Digital mammography. Right breast, cranio-caudal projection. 41 y/o patient.
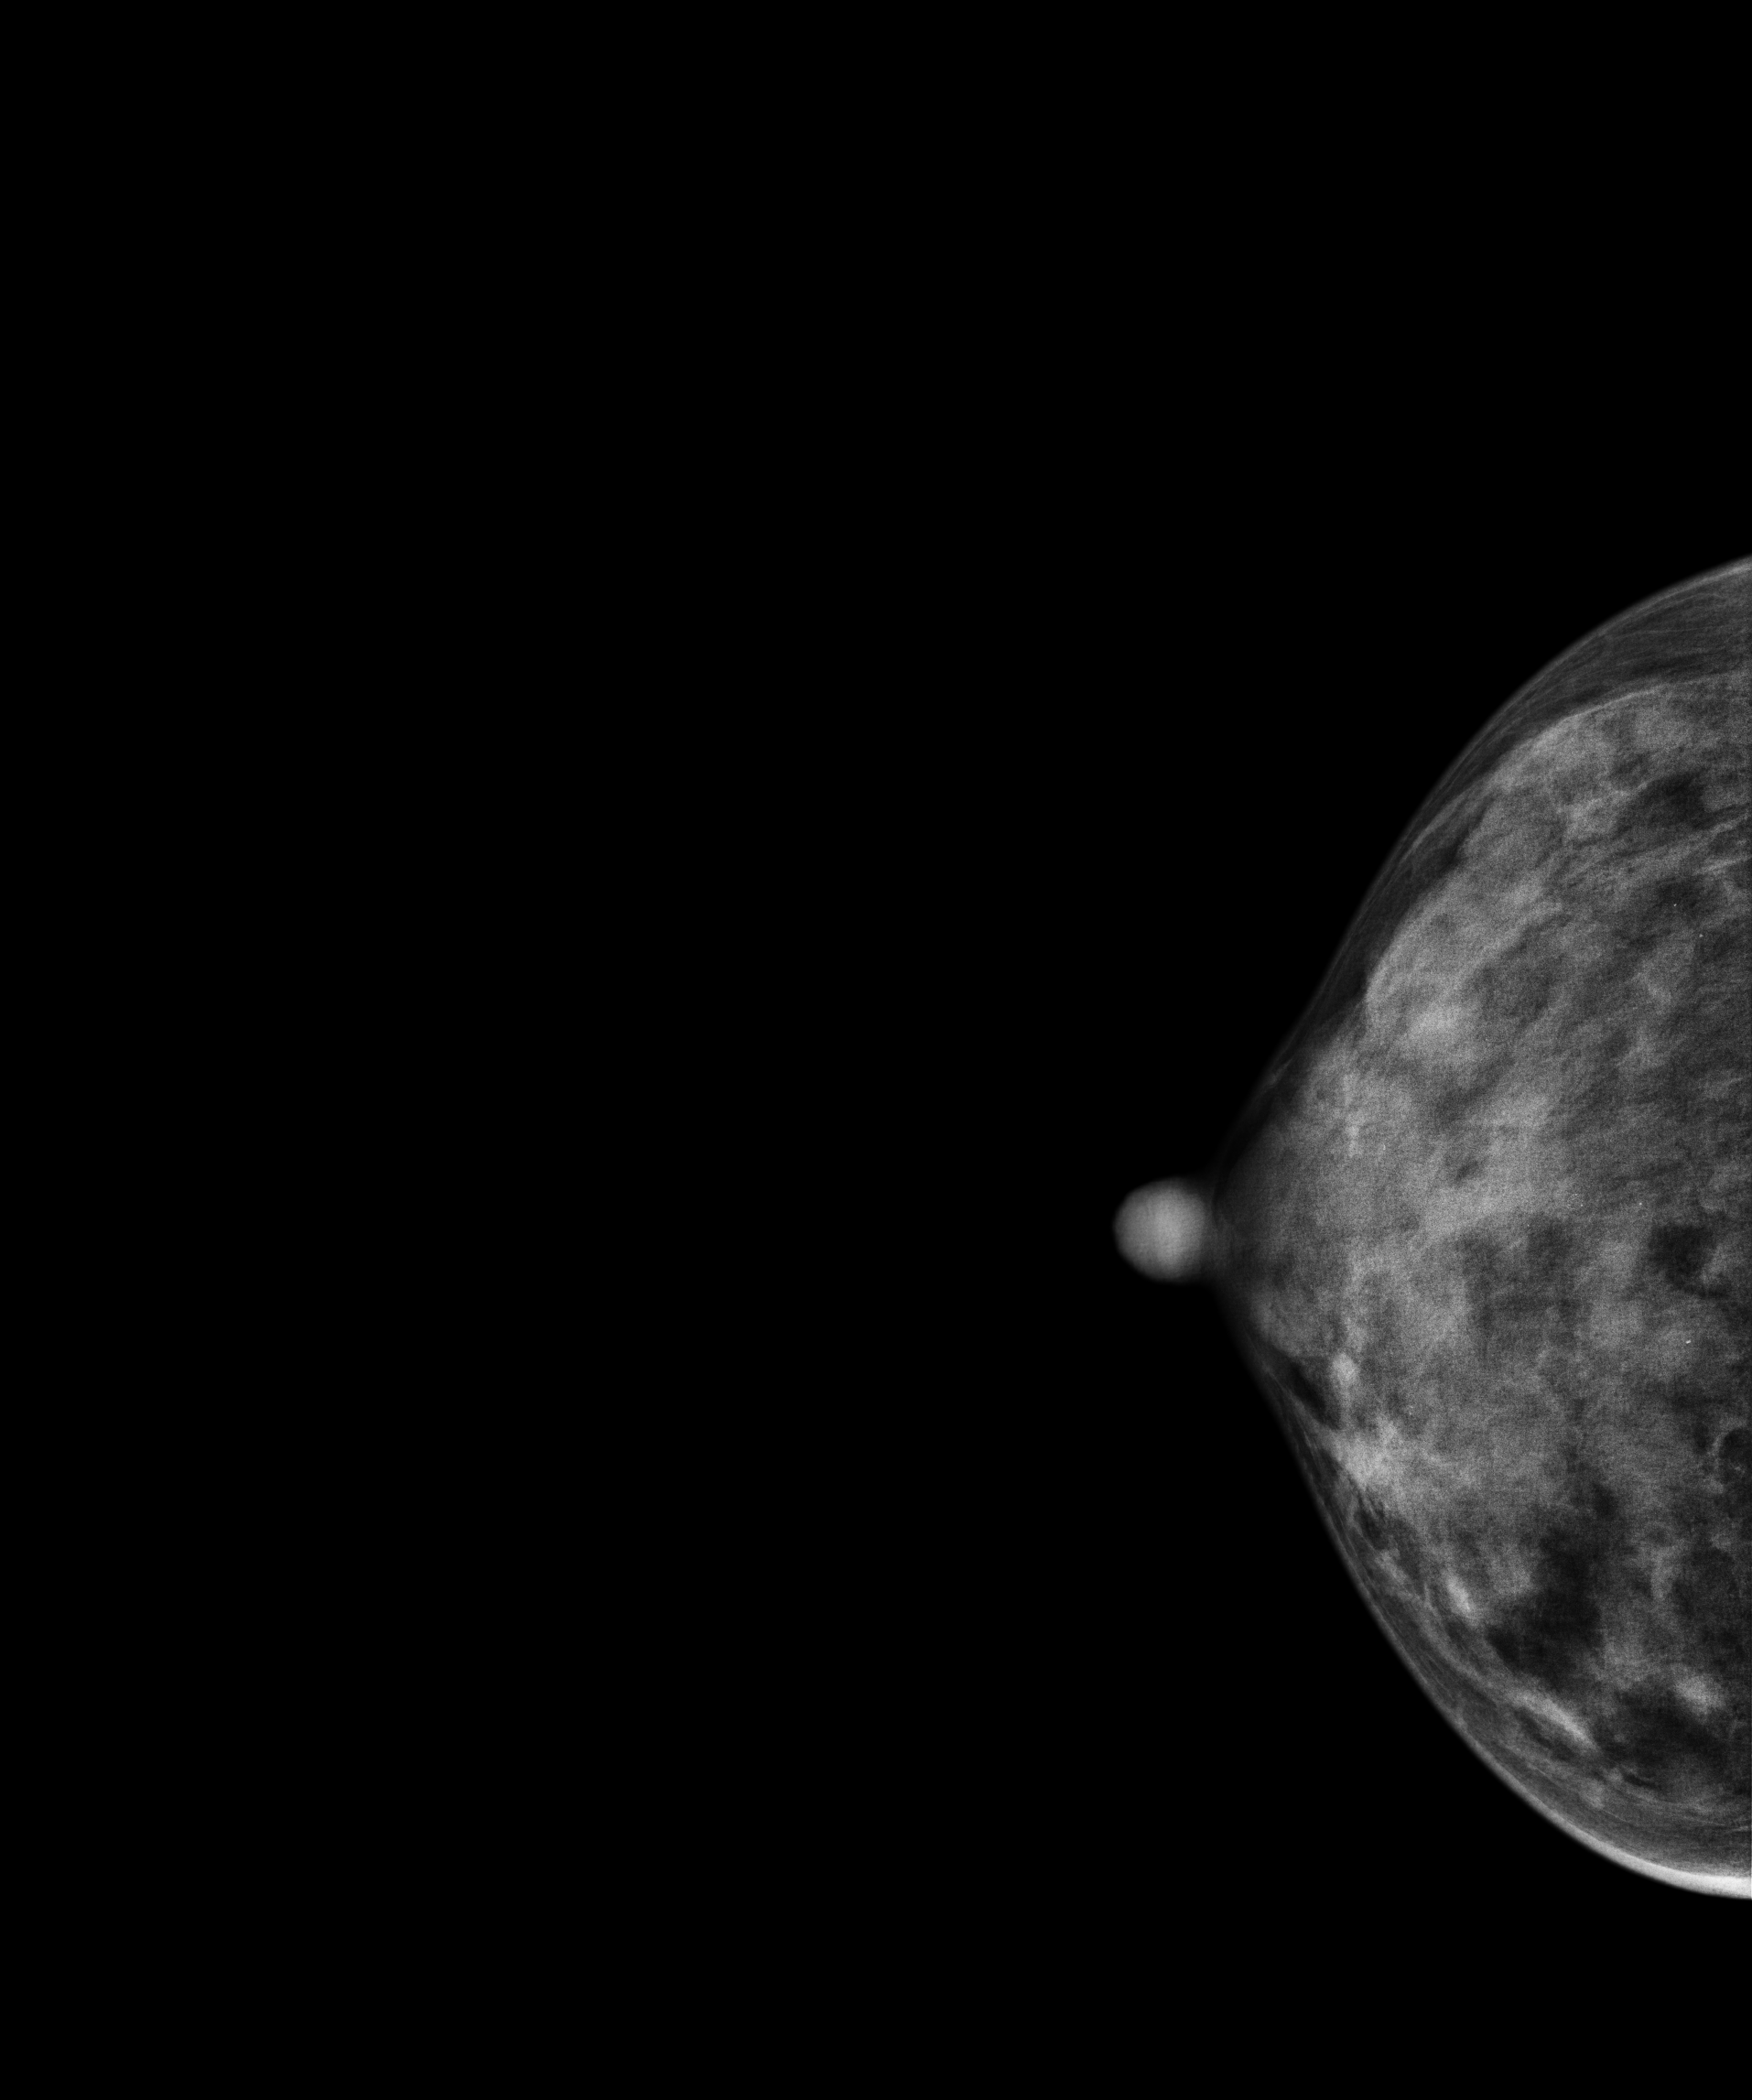
Contralateral breast — no documented abnormality on this side.